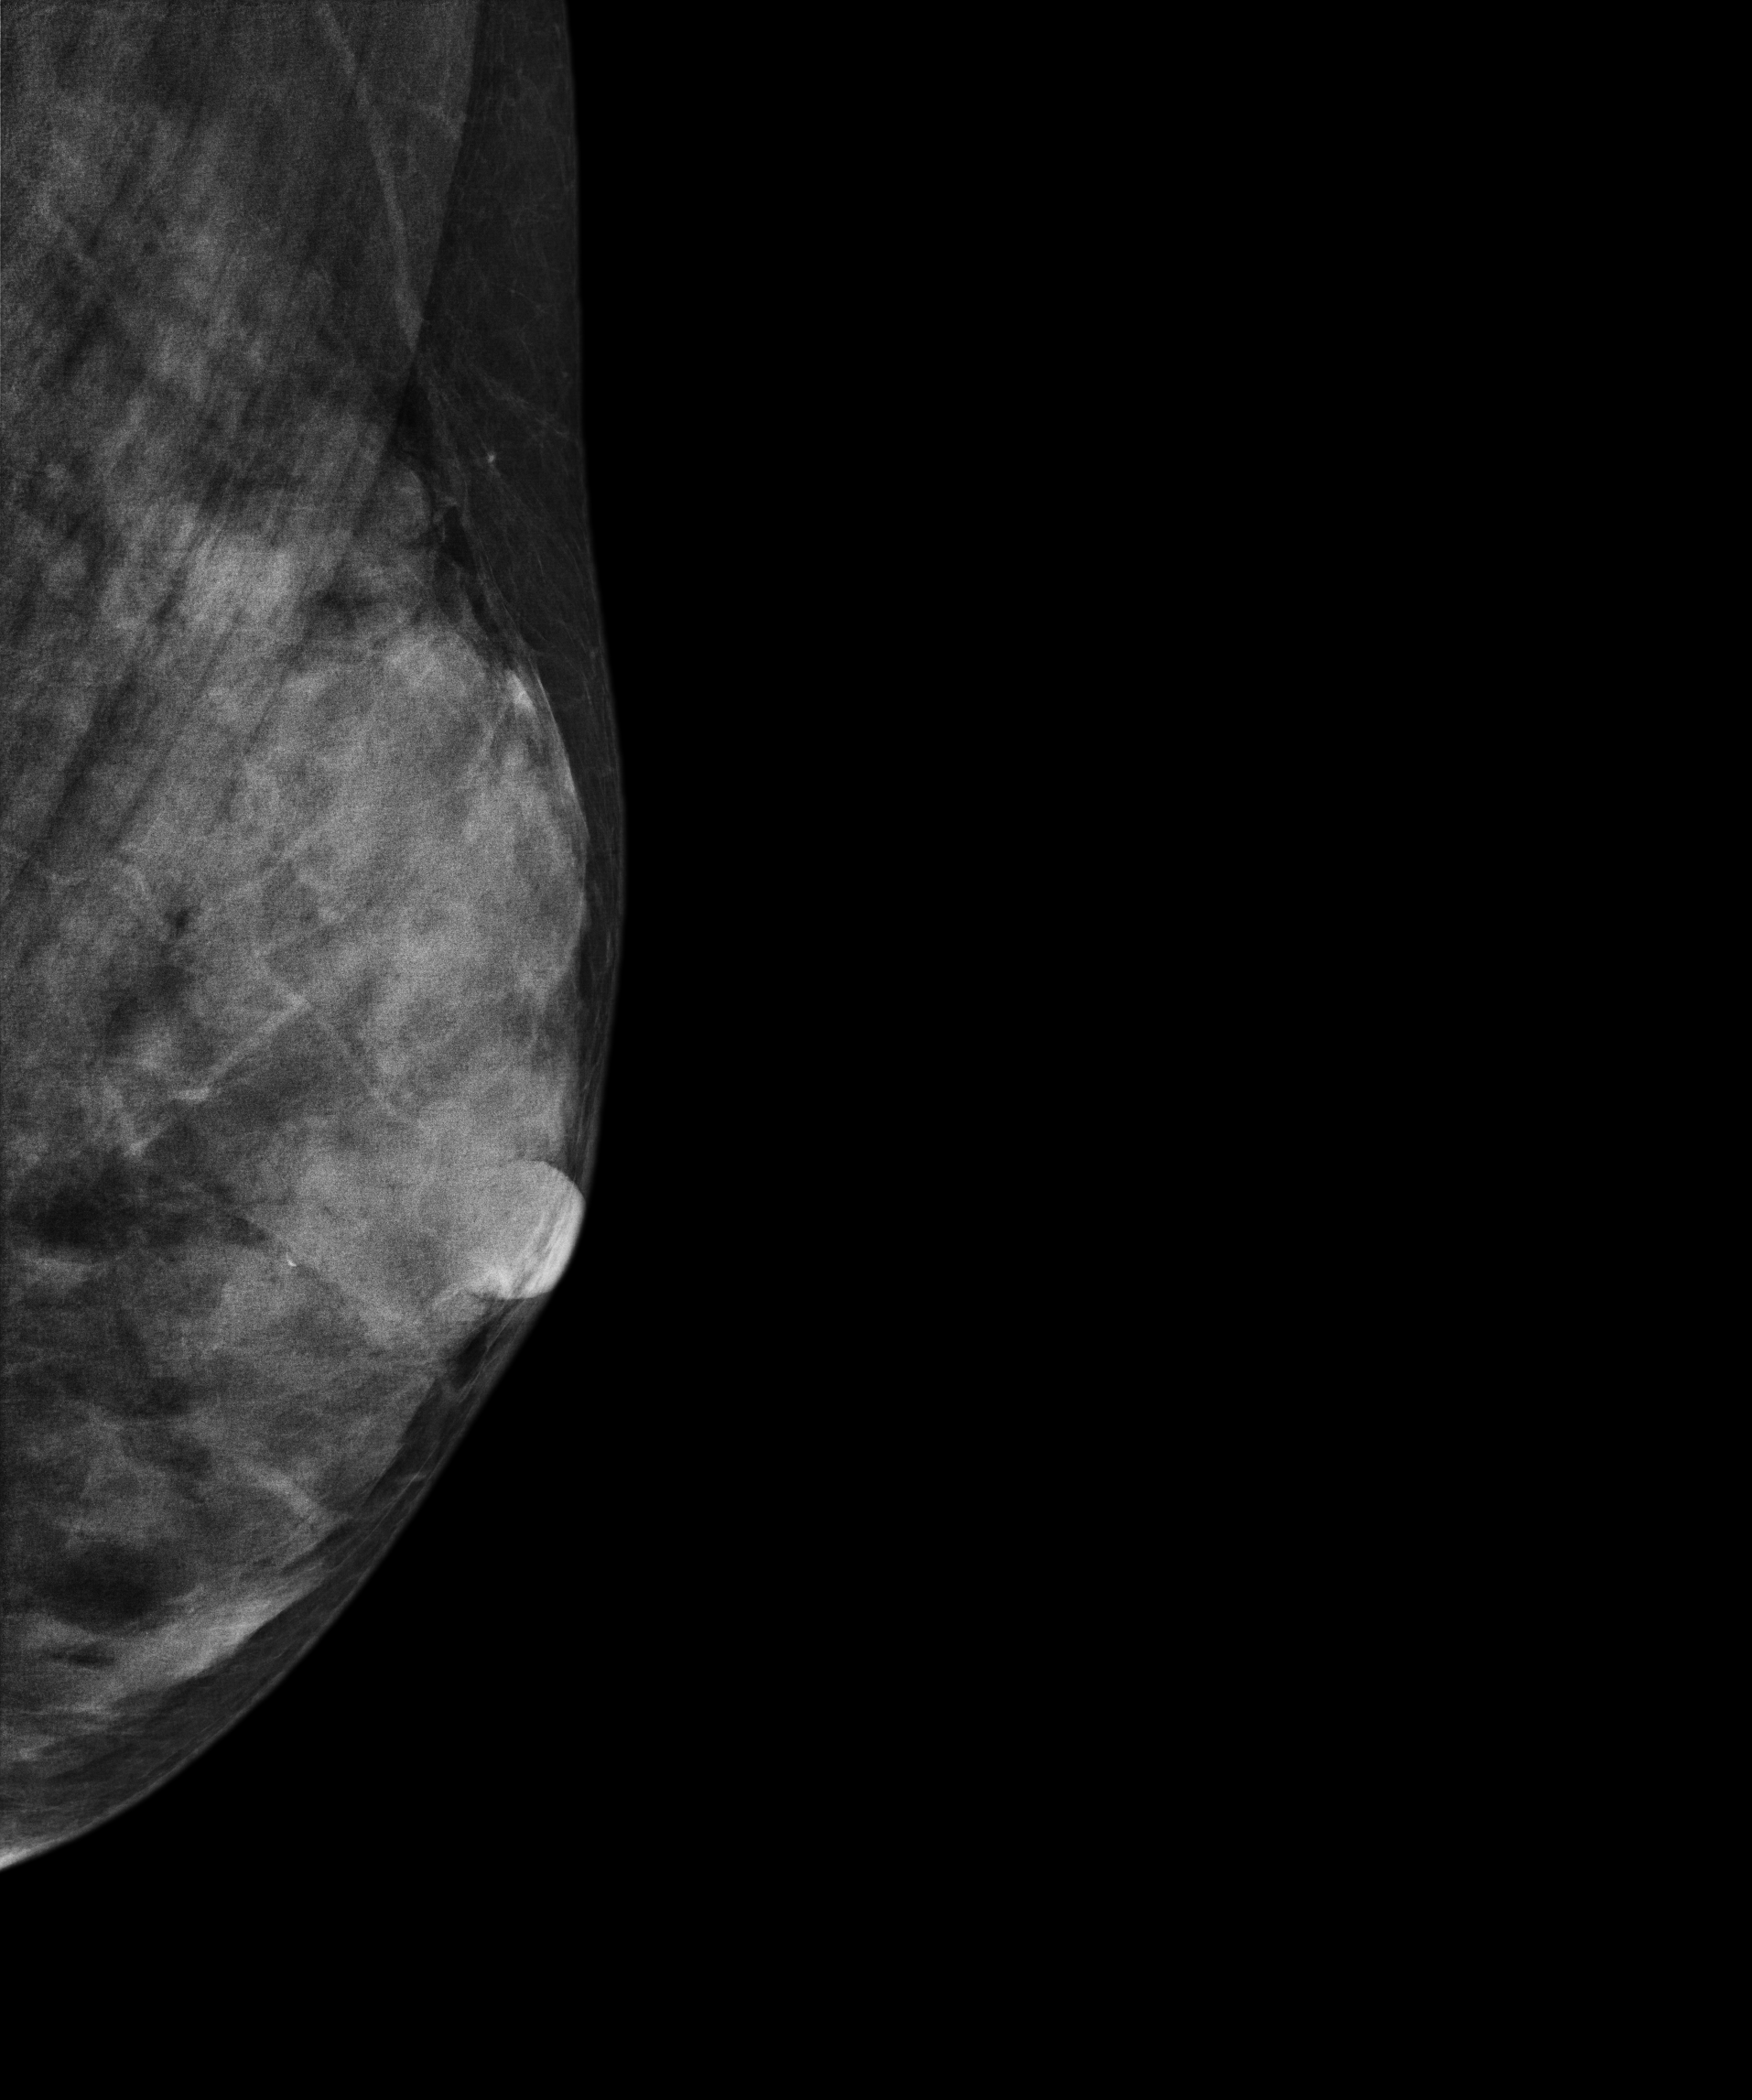
Digital mammography. Left breast, MLO projection. 48 y/o patient.
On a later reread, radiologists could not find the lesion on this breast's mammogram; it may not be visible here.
This breast has a mass, biopsy-confirmed benign.